CC mammogram of the left breast. 47 y/o patient.
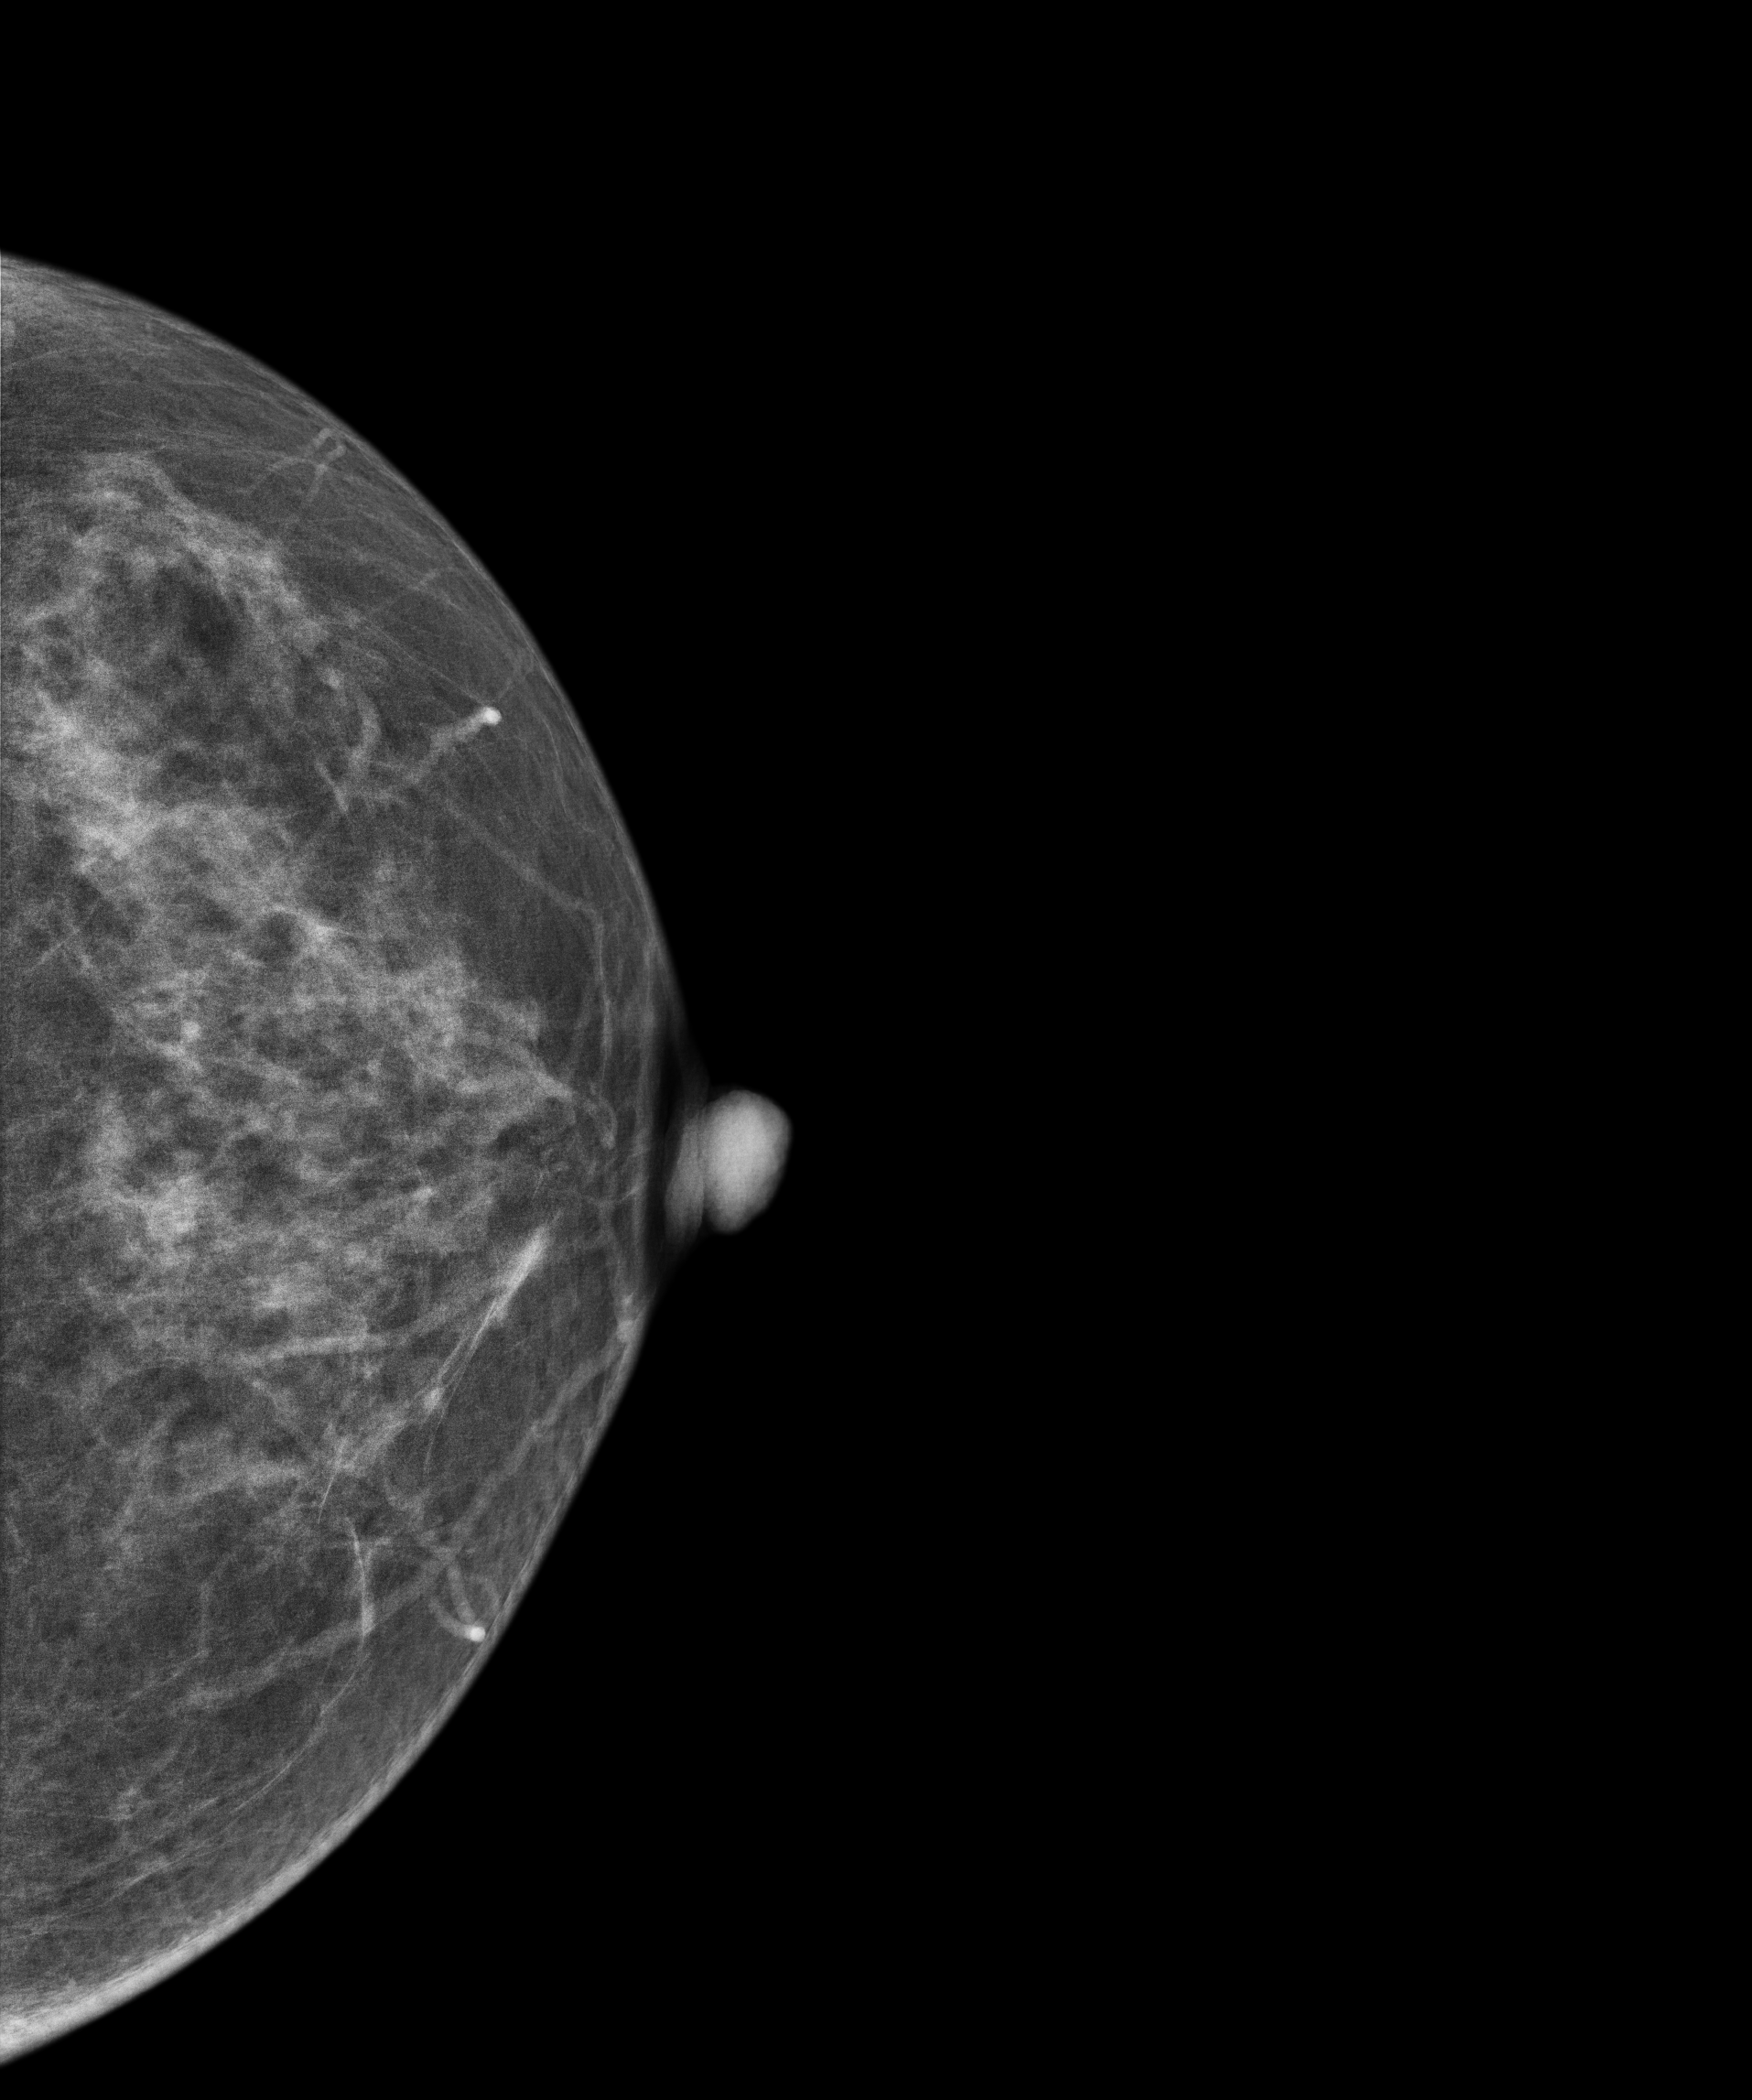
Contralateral breast — no documented abnormality on this side.